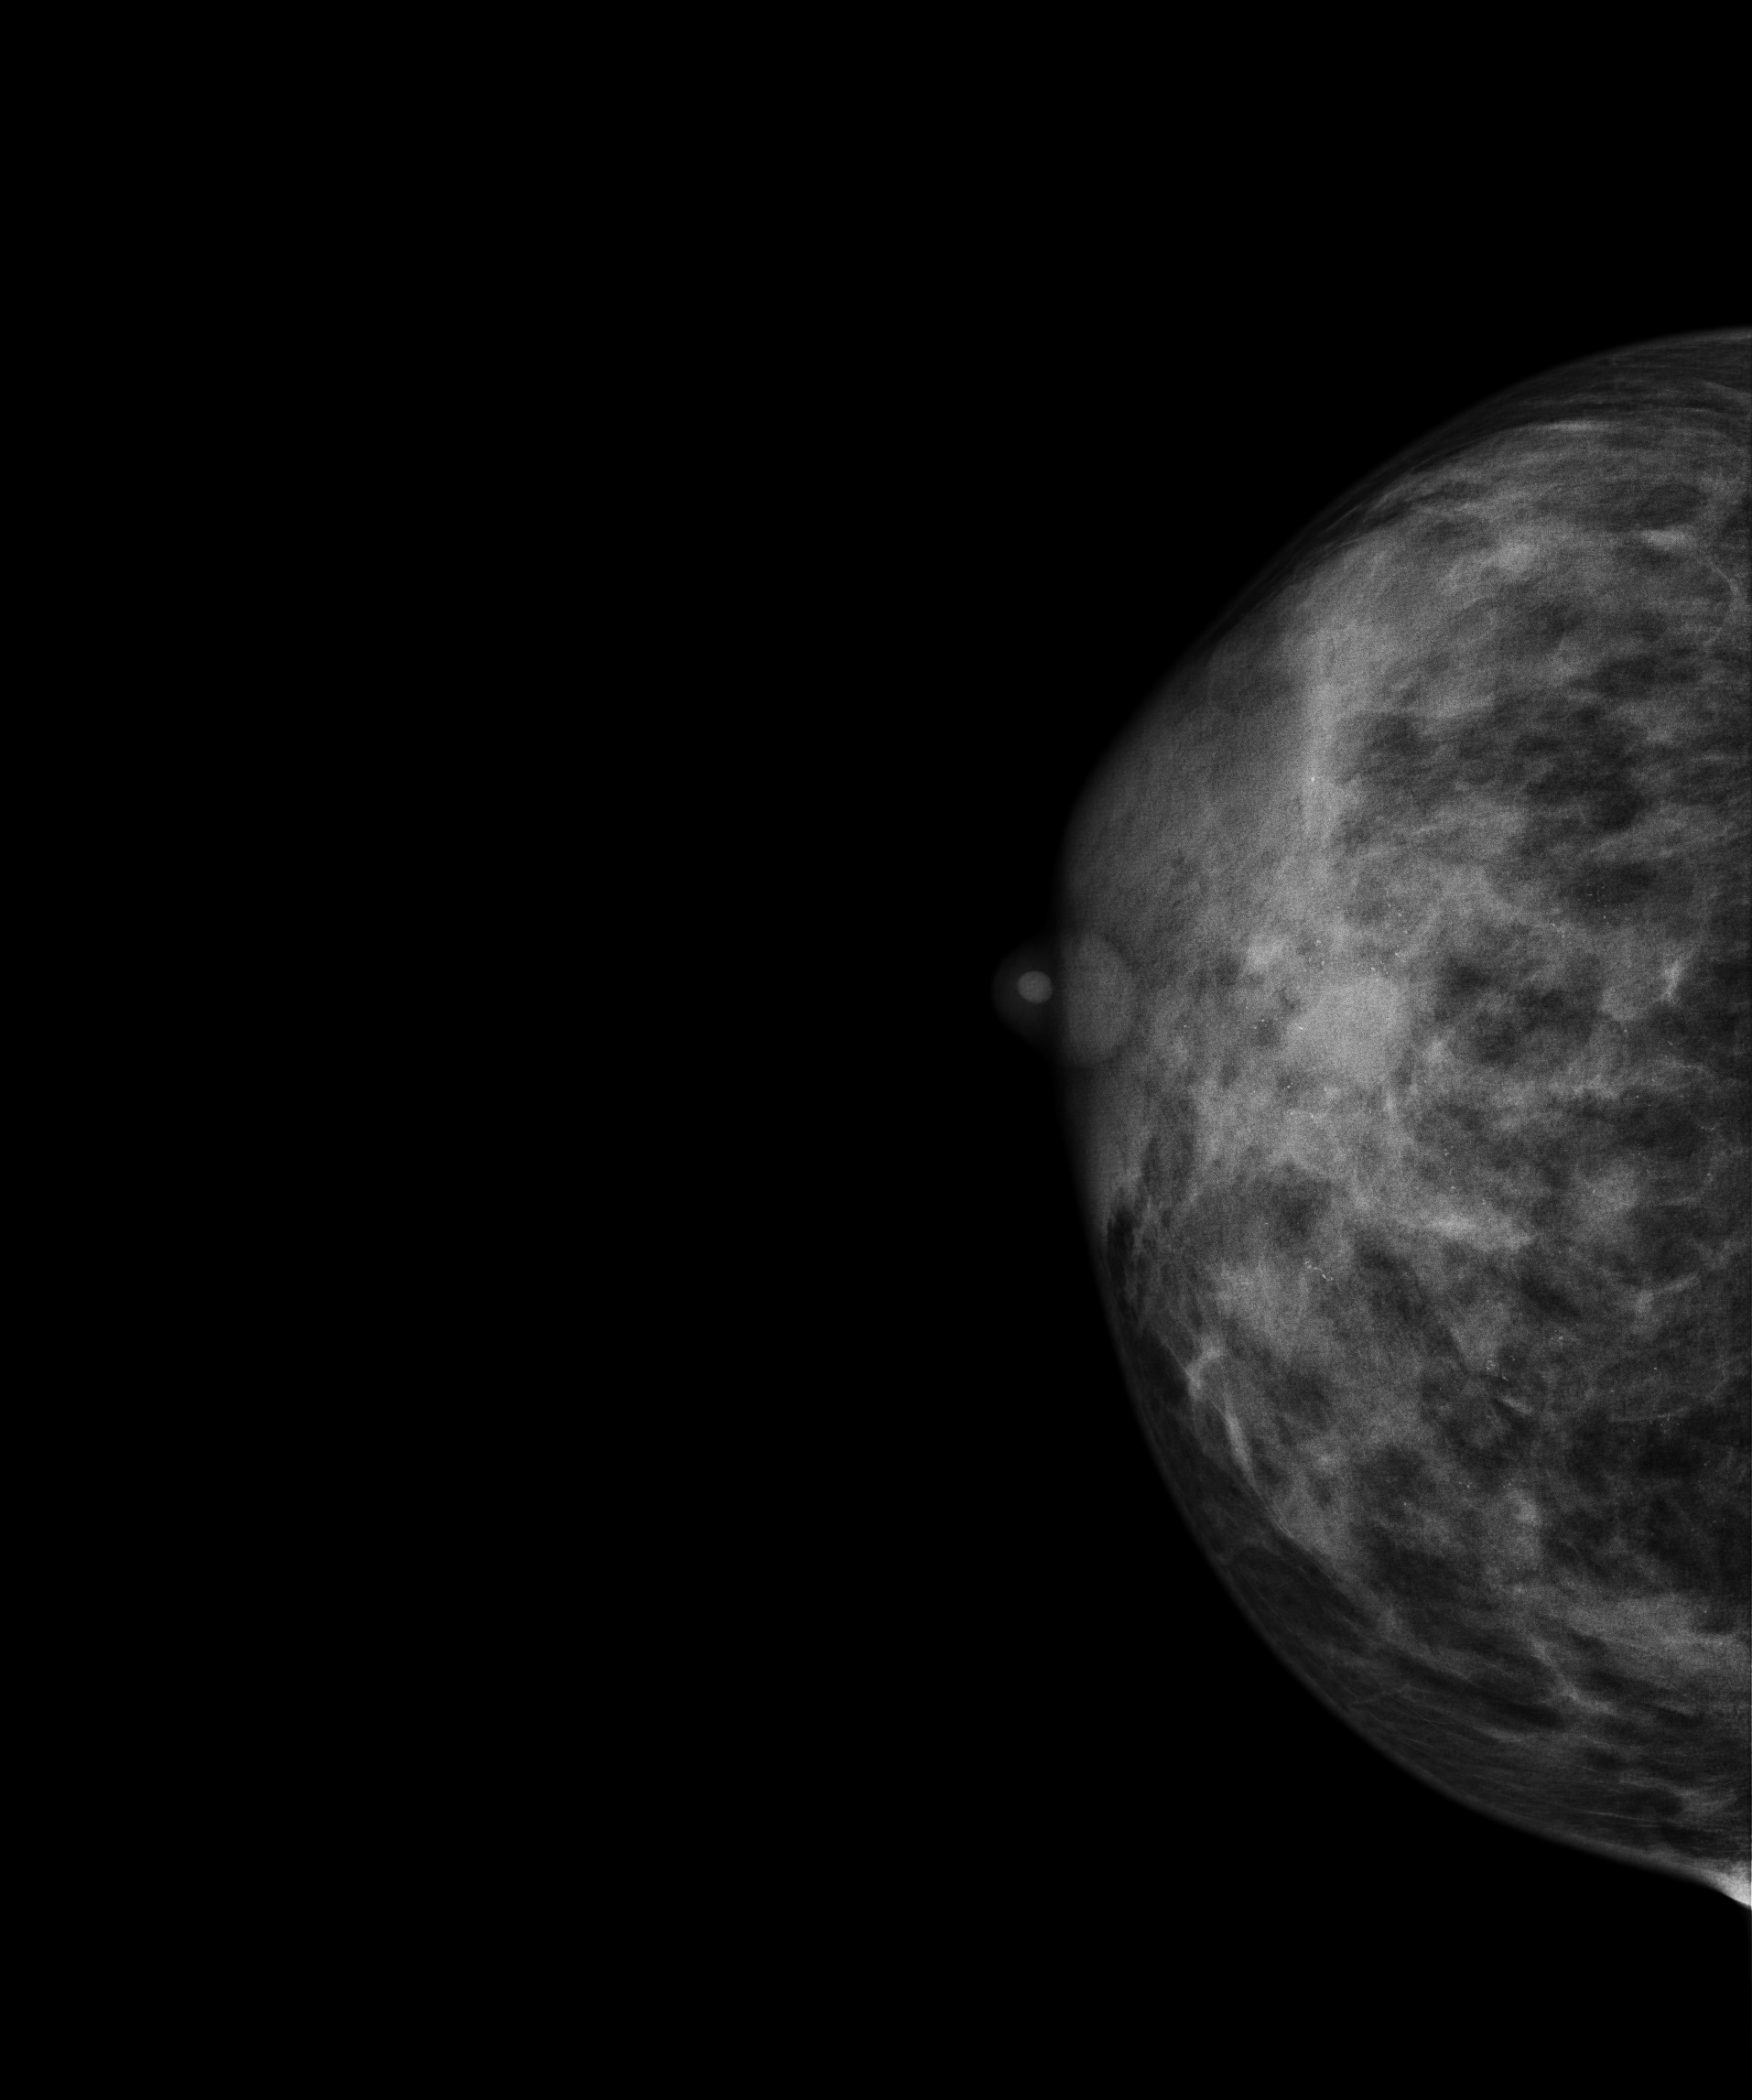
Mammogram, right breast, cranio-caudal view. 41-year-old patient.
This breast has calcifications, biopsy-proven malignant.